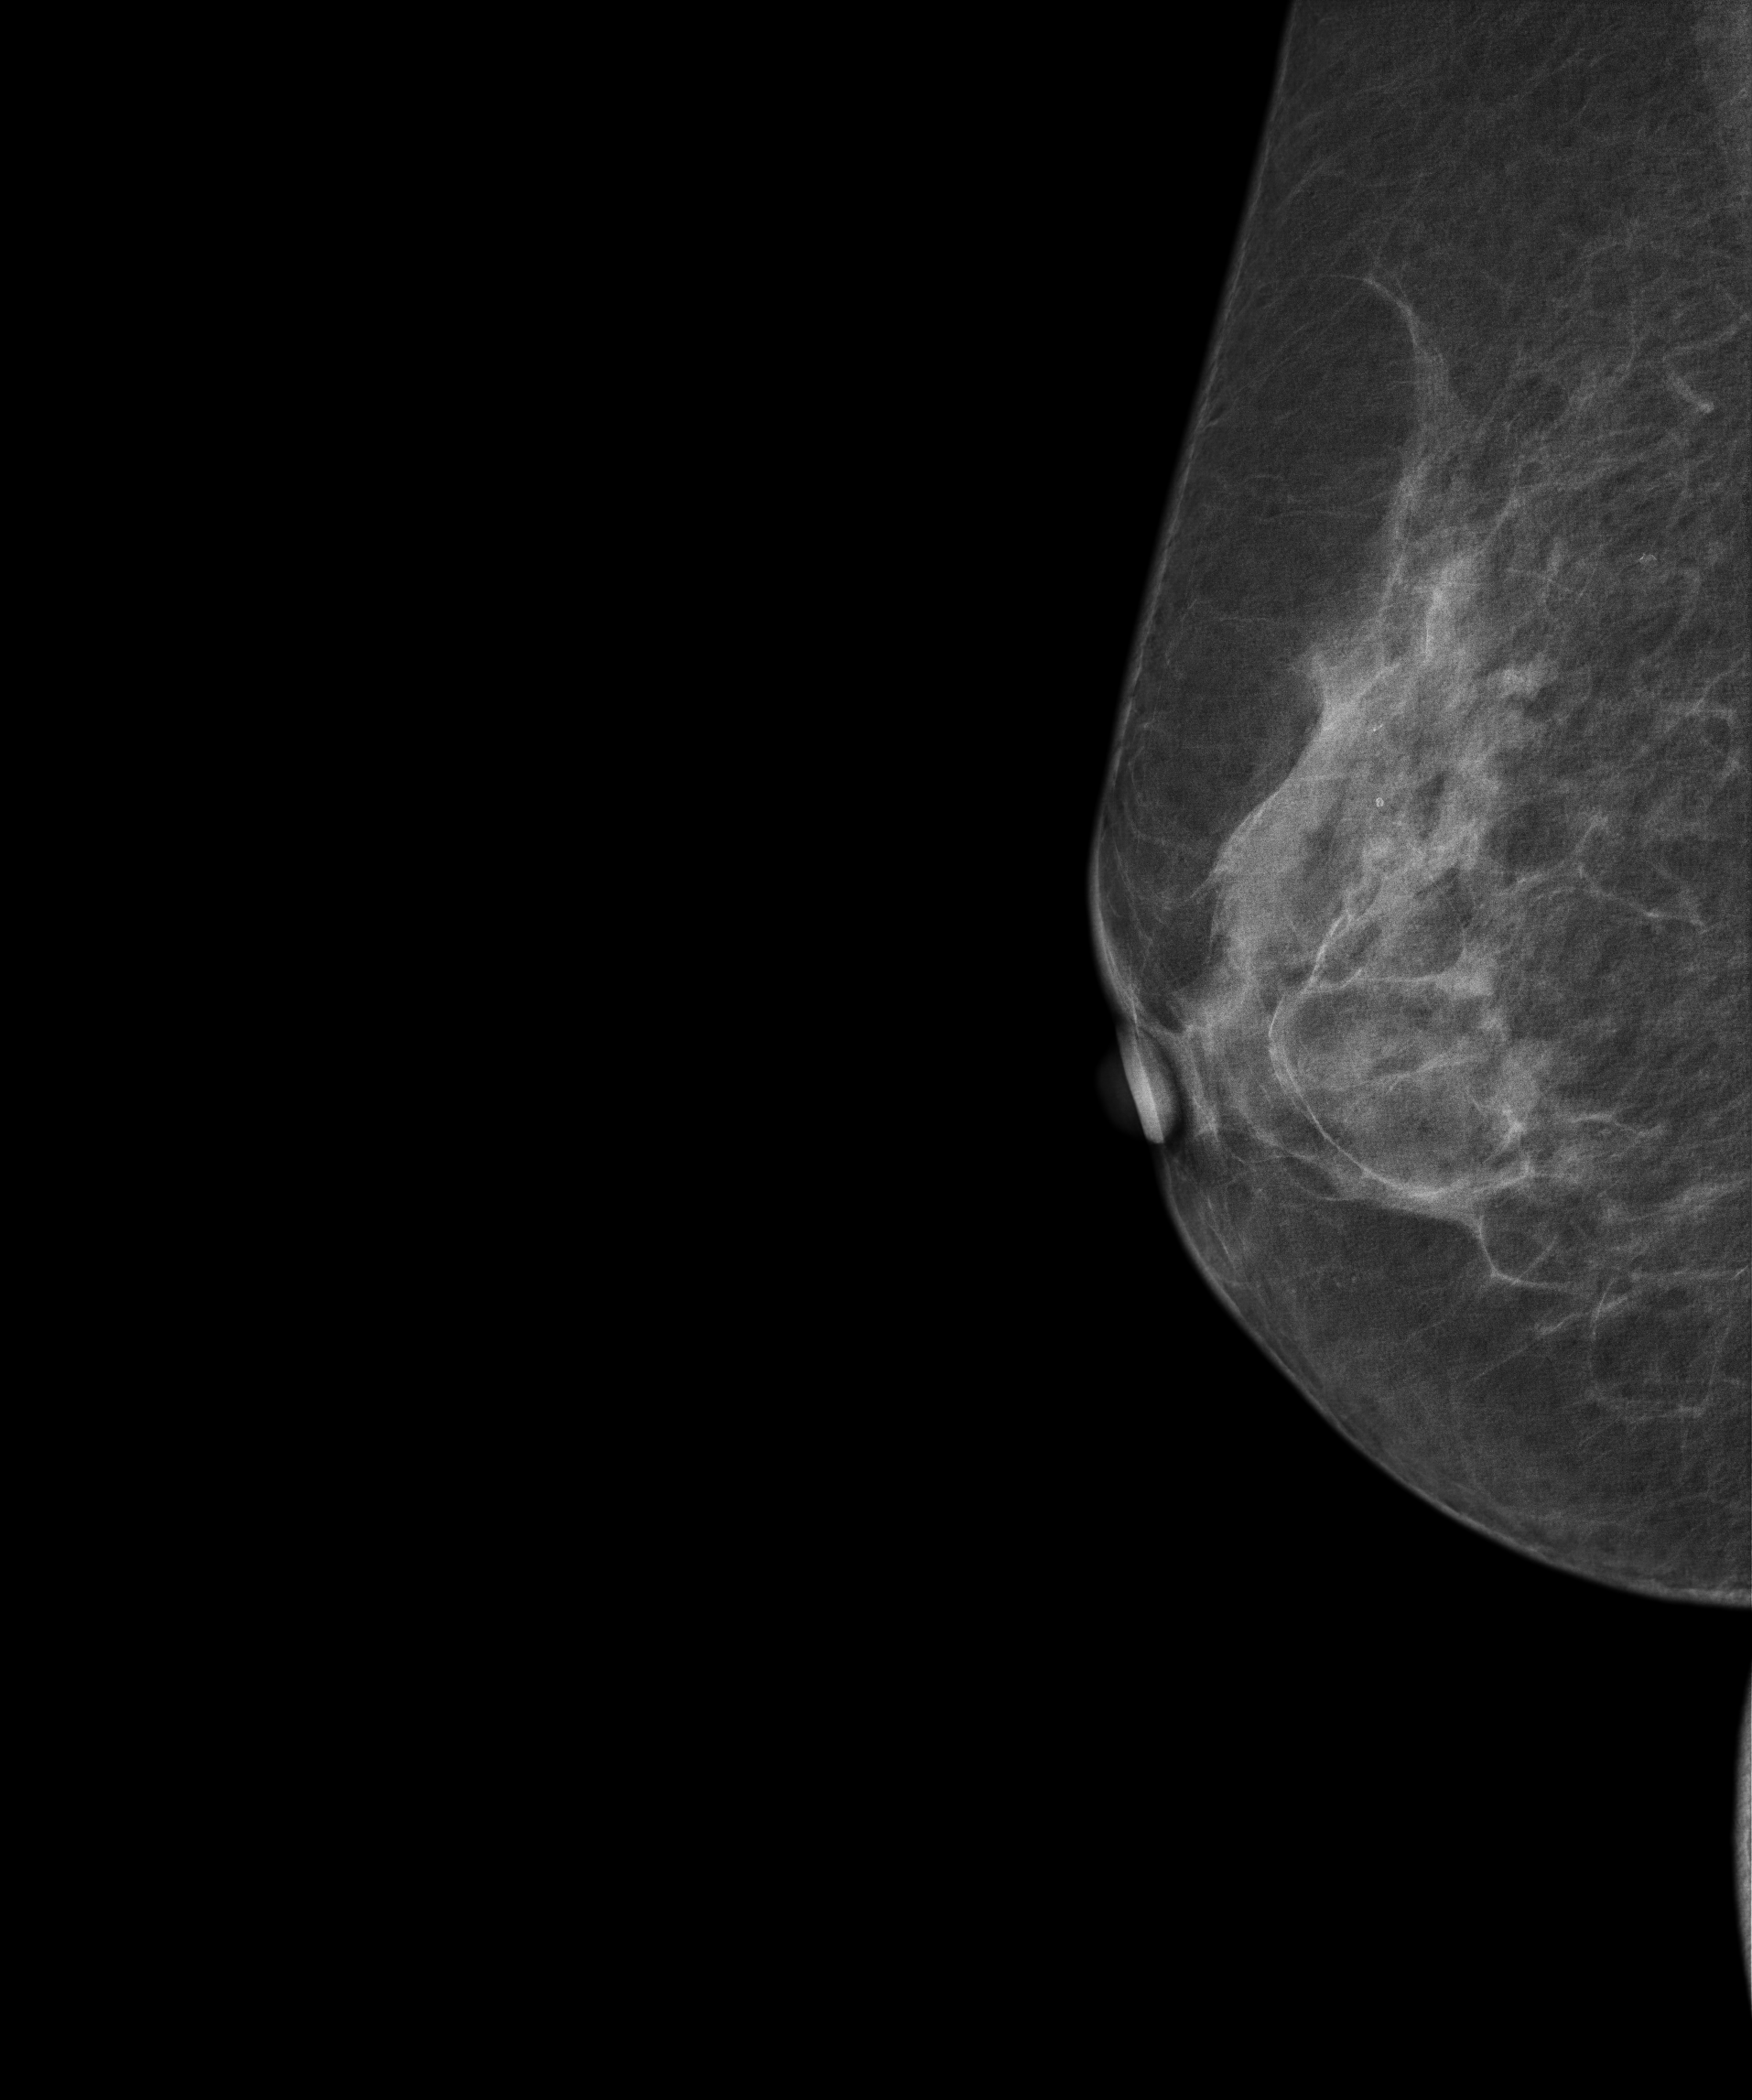
Mammogram — right MLO. 64-year-old patient.
Contralateral breast — no documented abnormality on this side.